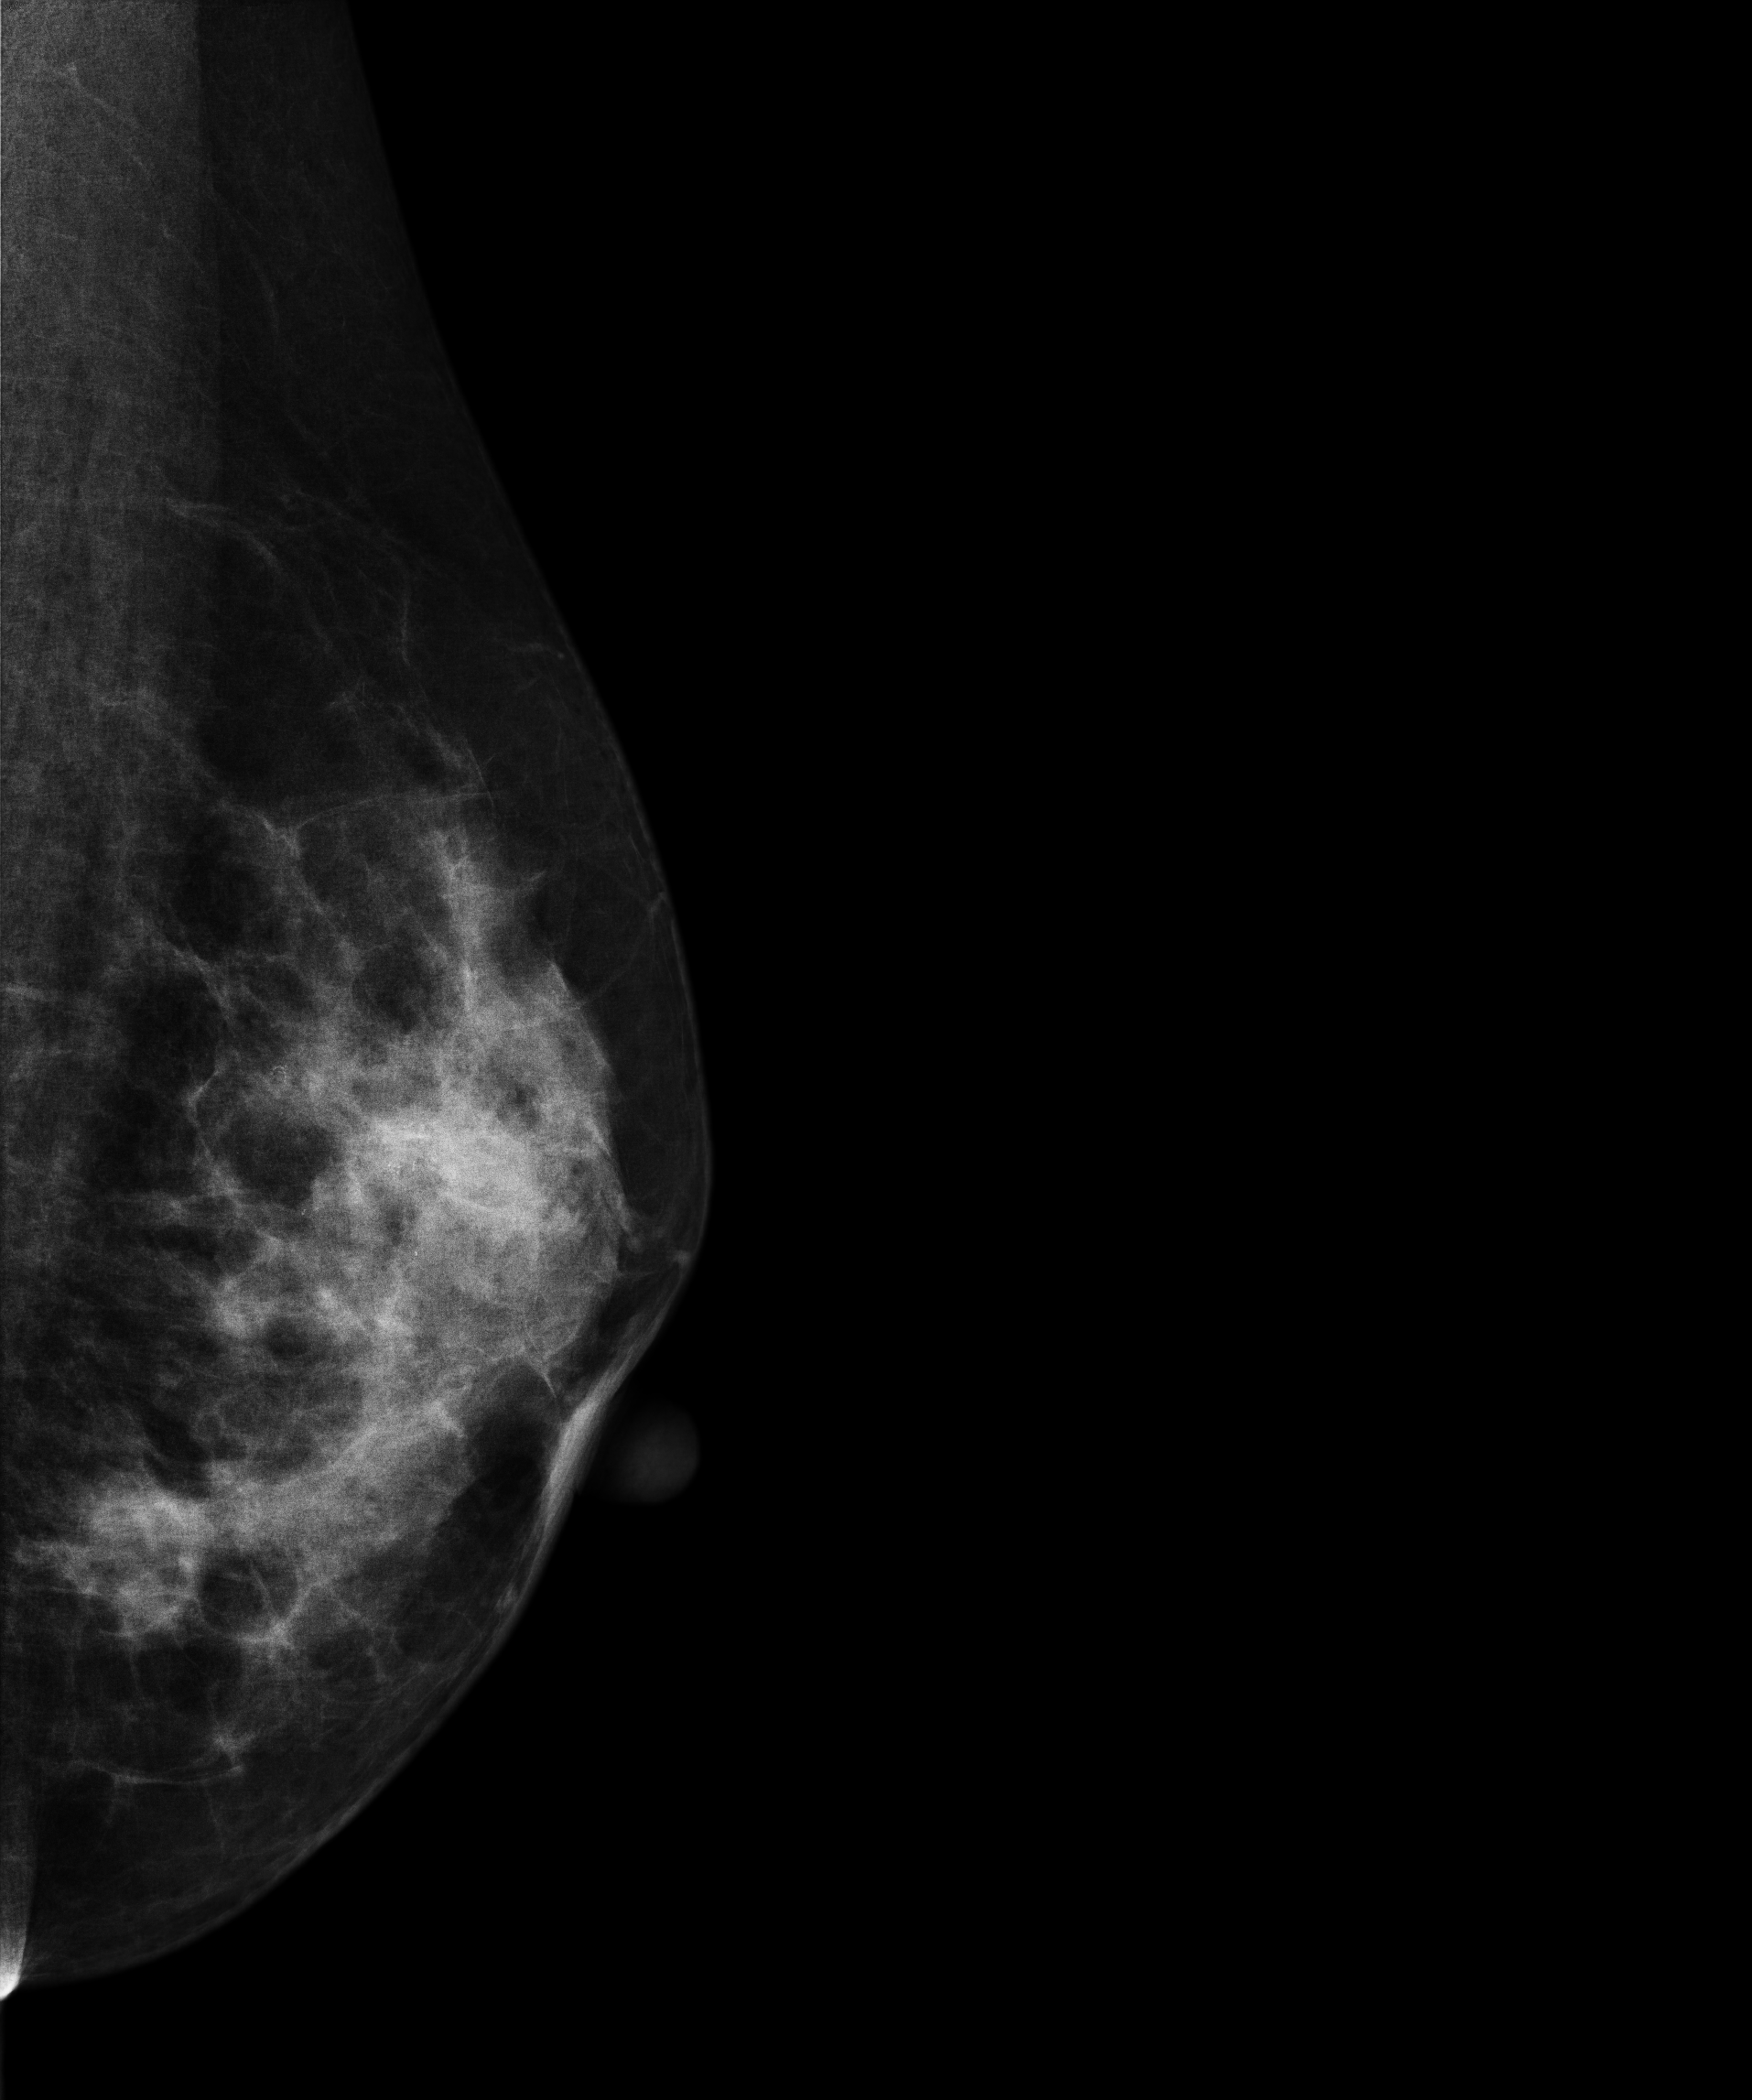
Mammogram, left breast, MLO view. 51-year-old patient.
This breast has a mass and calcifications, biopsy-confirmed malignant. Molecular subtype: HER2-enriched.